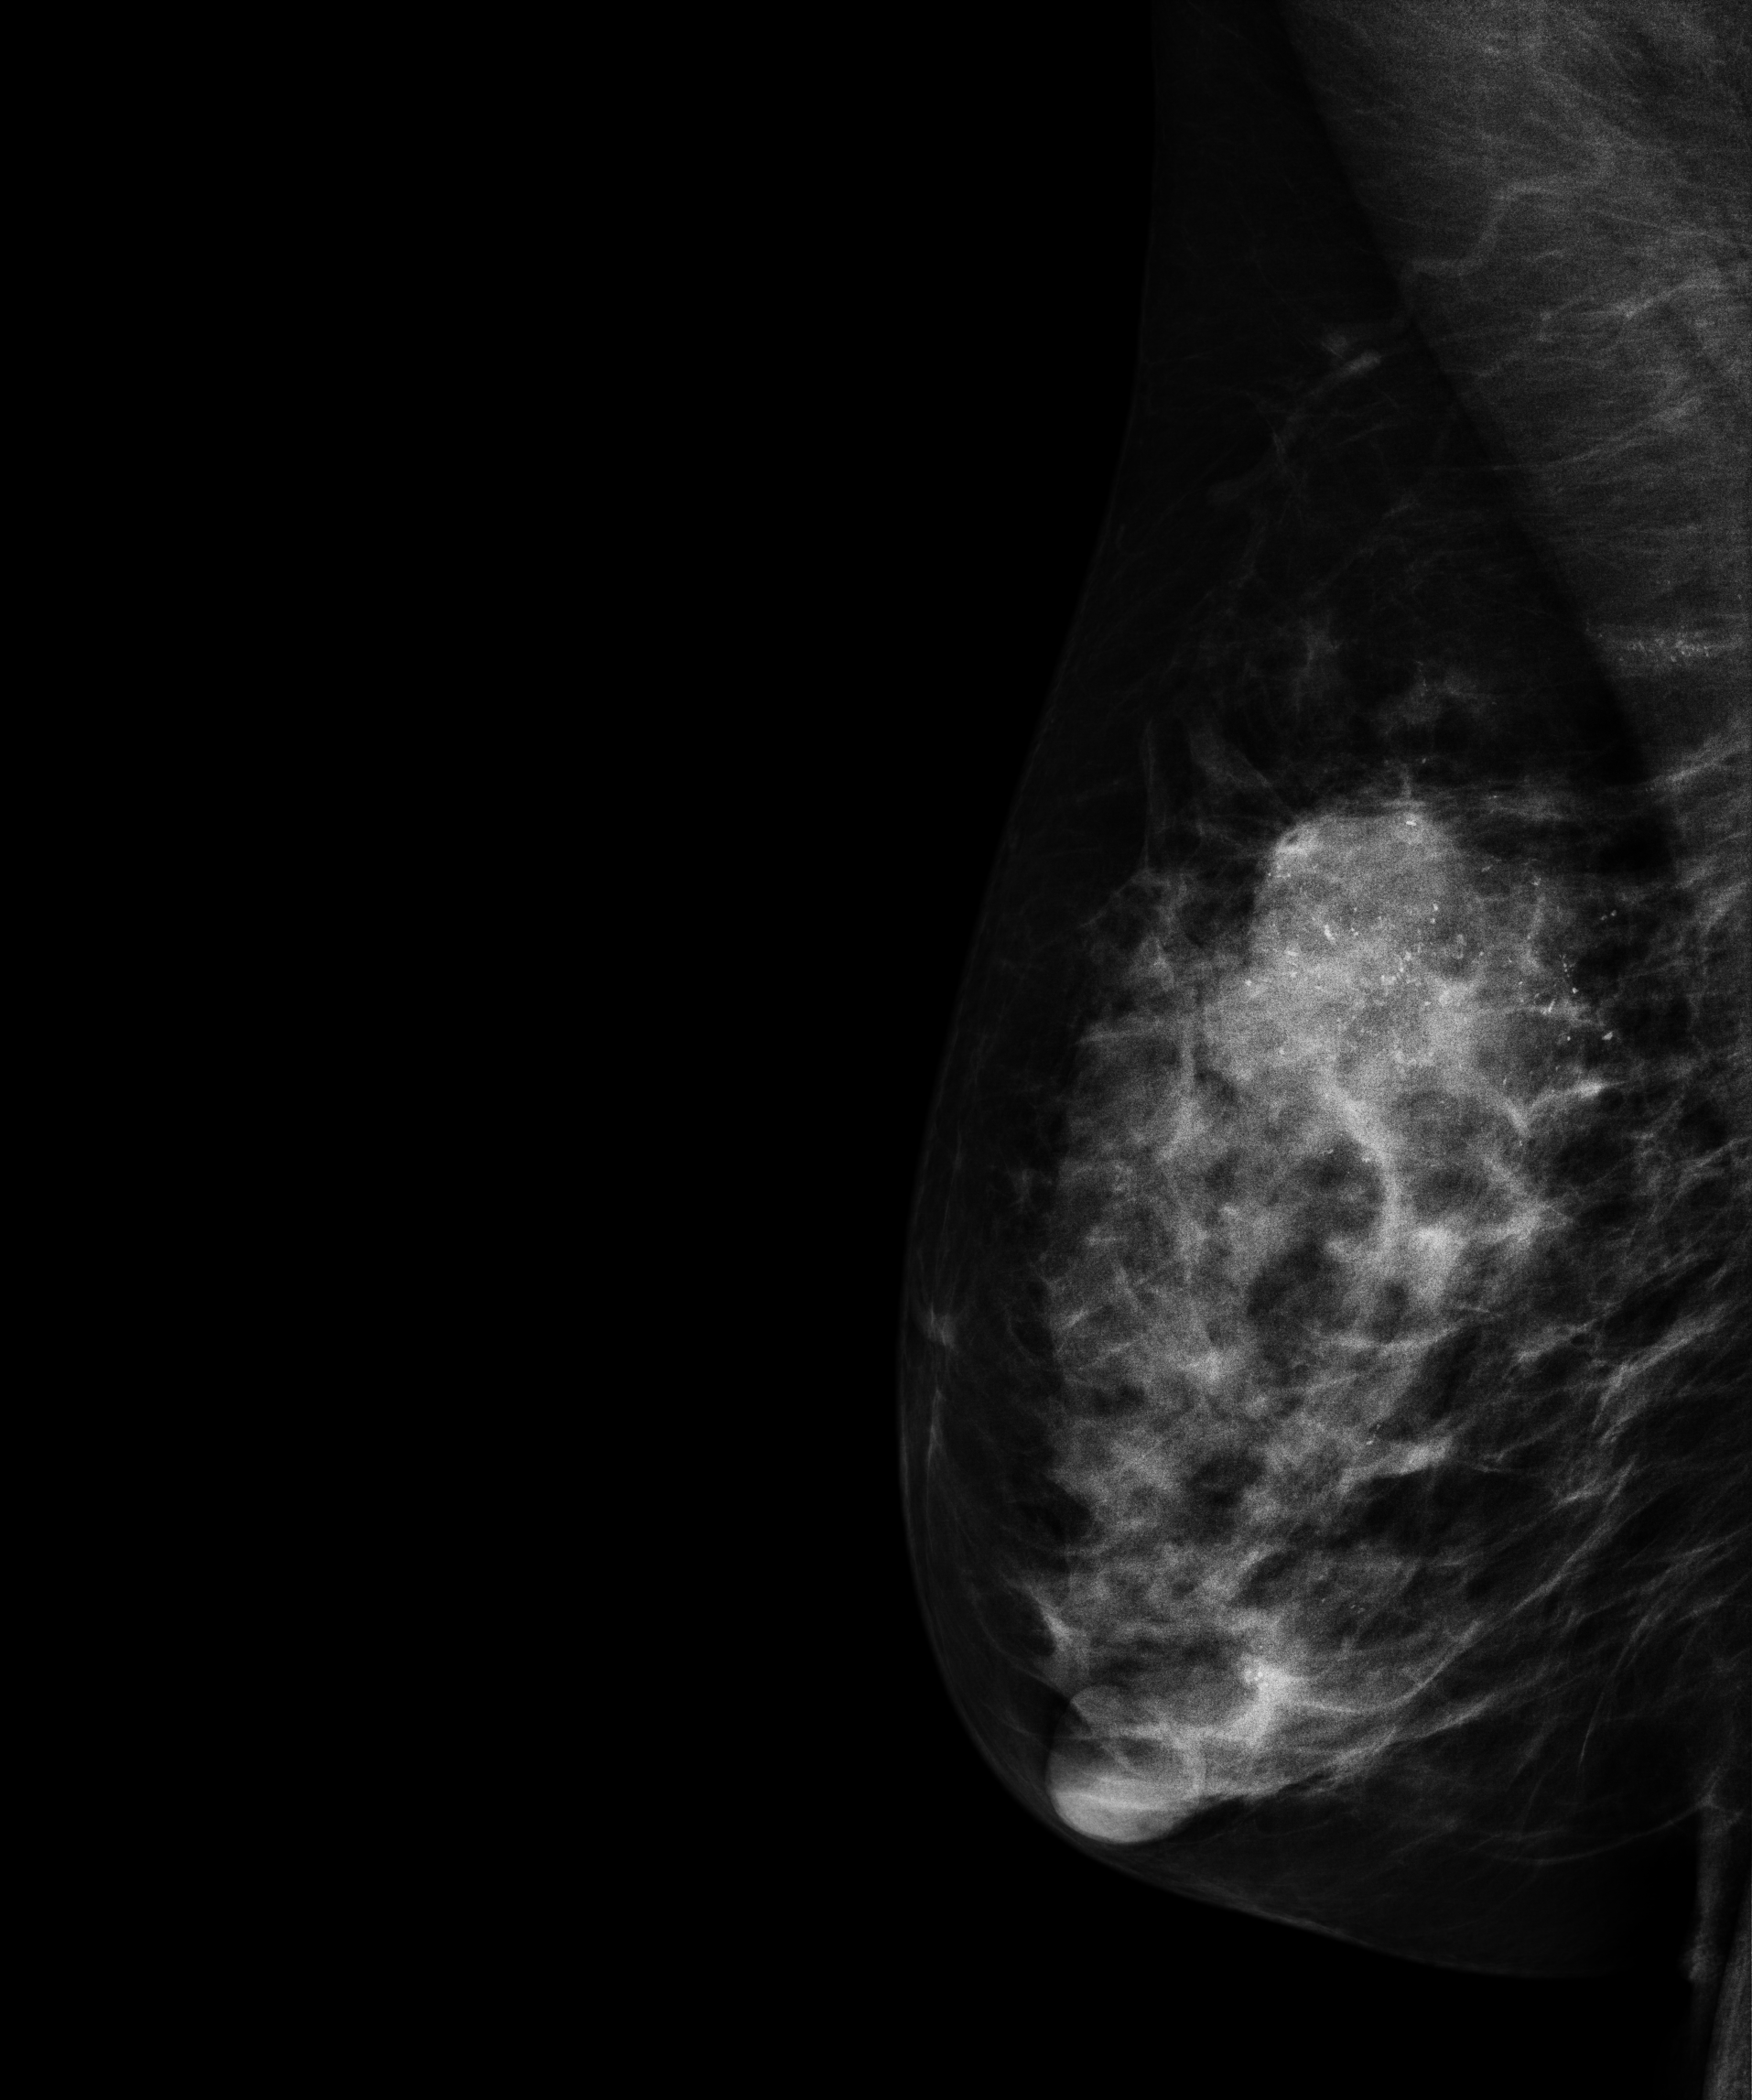
Mammogram — right MLO. Patient age 54.
This breast has a mass and calcifications, biopsy-proven malignant. Molecular subtype: luminal B.